Left-breast mammogram, cranio-caudal. Patient age 46.
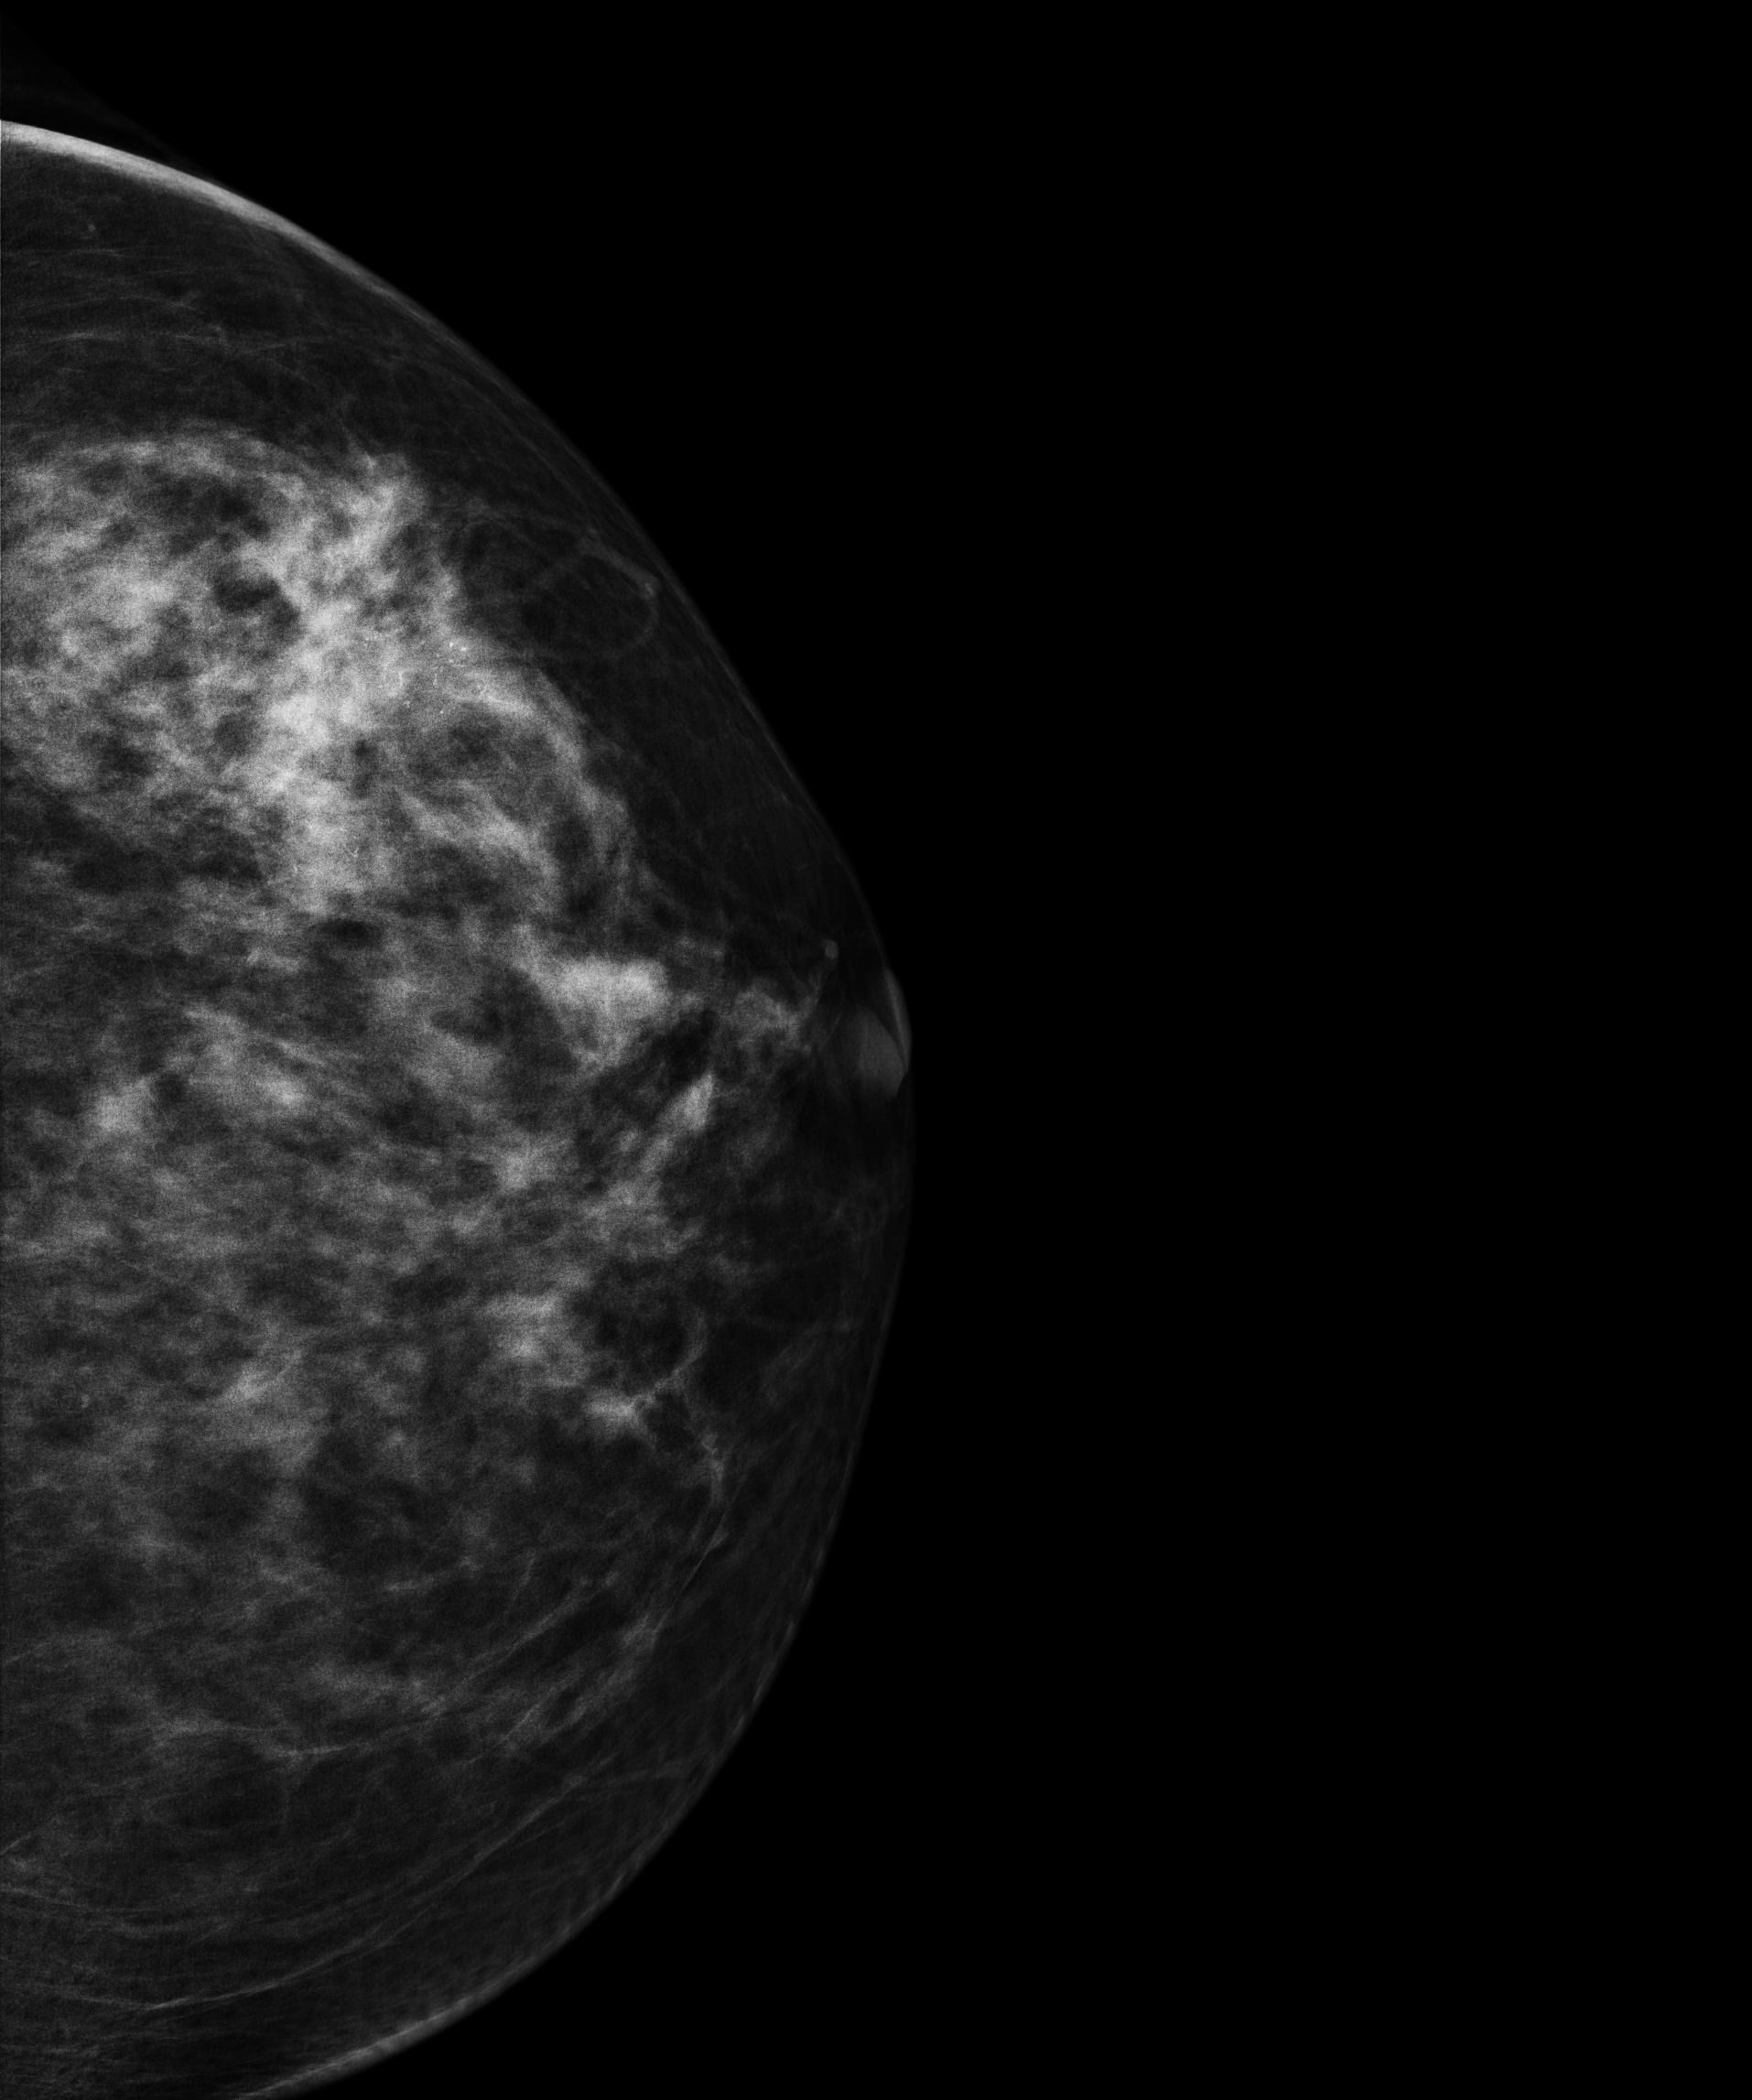
This breast has a mass and calcifications, biopsy-confirmed malignant. Molecular subtype: luminal B.